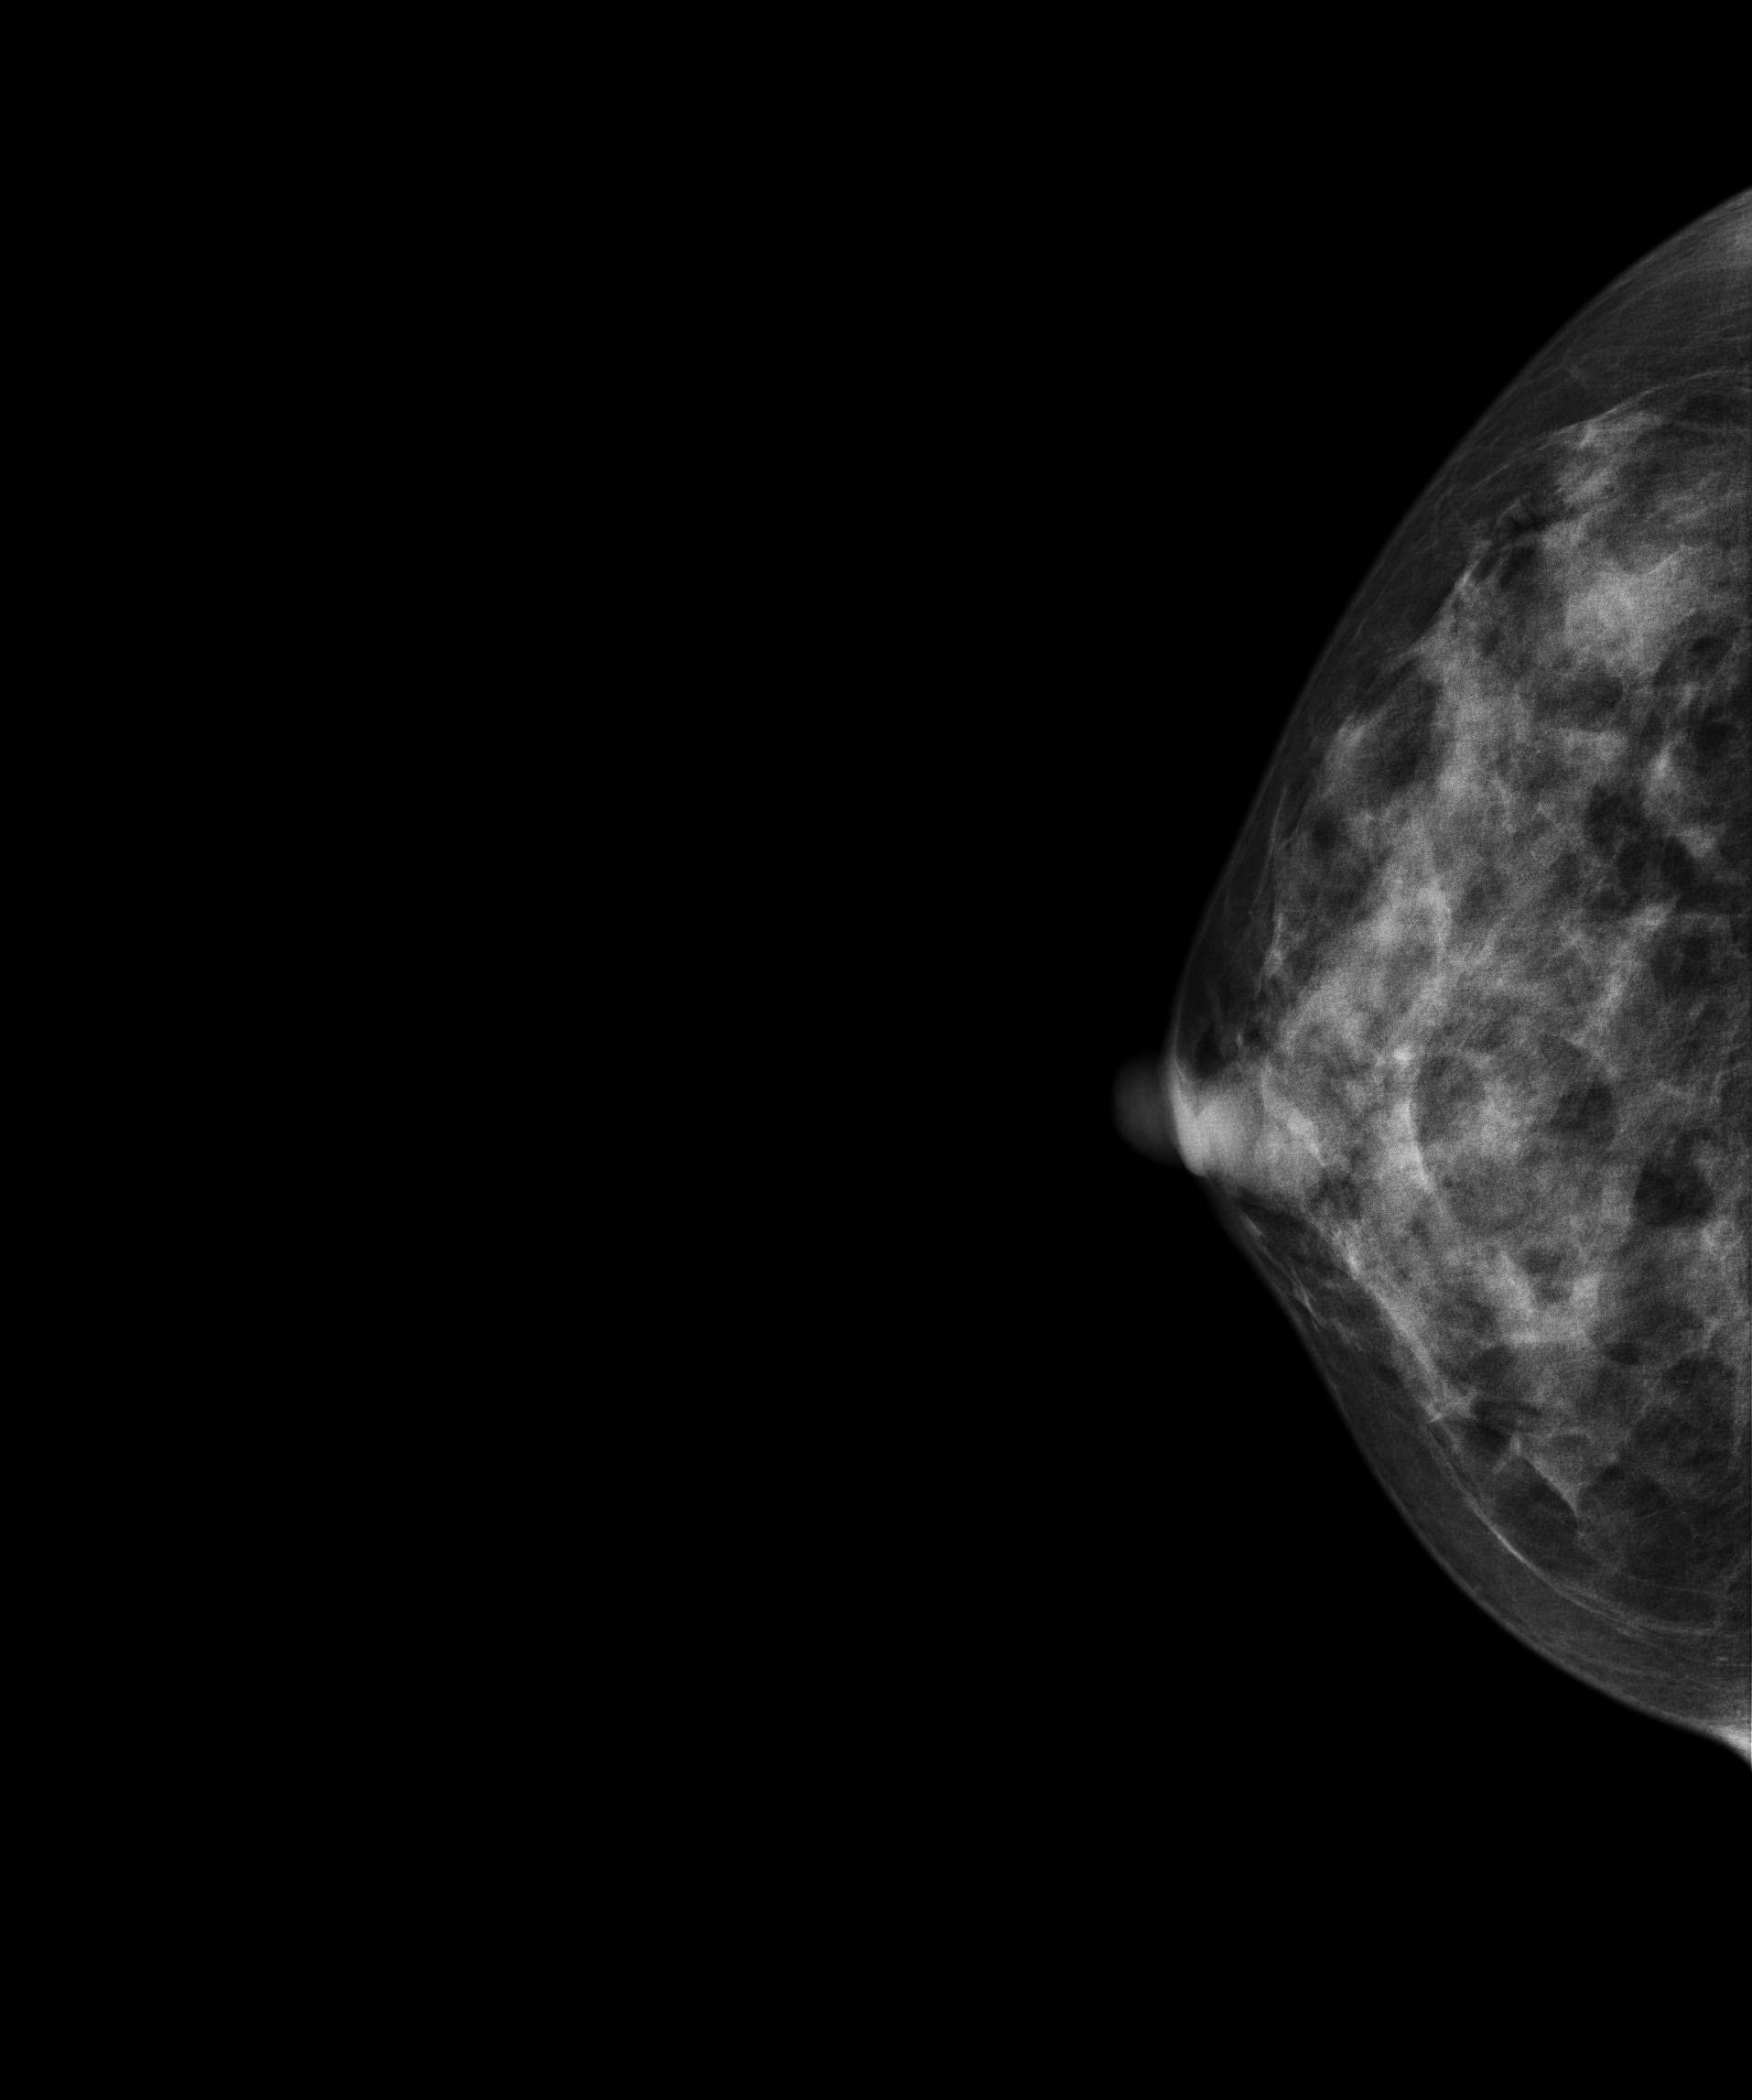
Digital mammography. Right breast, cranio-caudal projection. 37 y/o patient.
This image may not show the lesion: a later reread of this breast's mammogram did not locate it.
This breast has a mass, pathology-confirmed benign.